Left-breast mammogram, CC. 27 y/o patient.
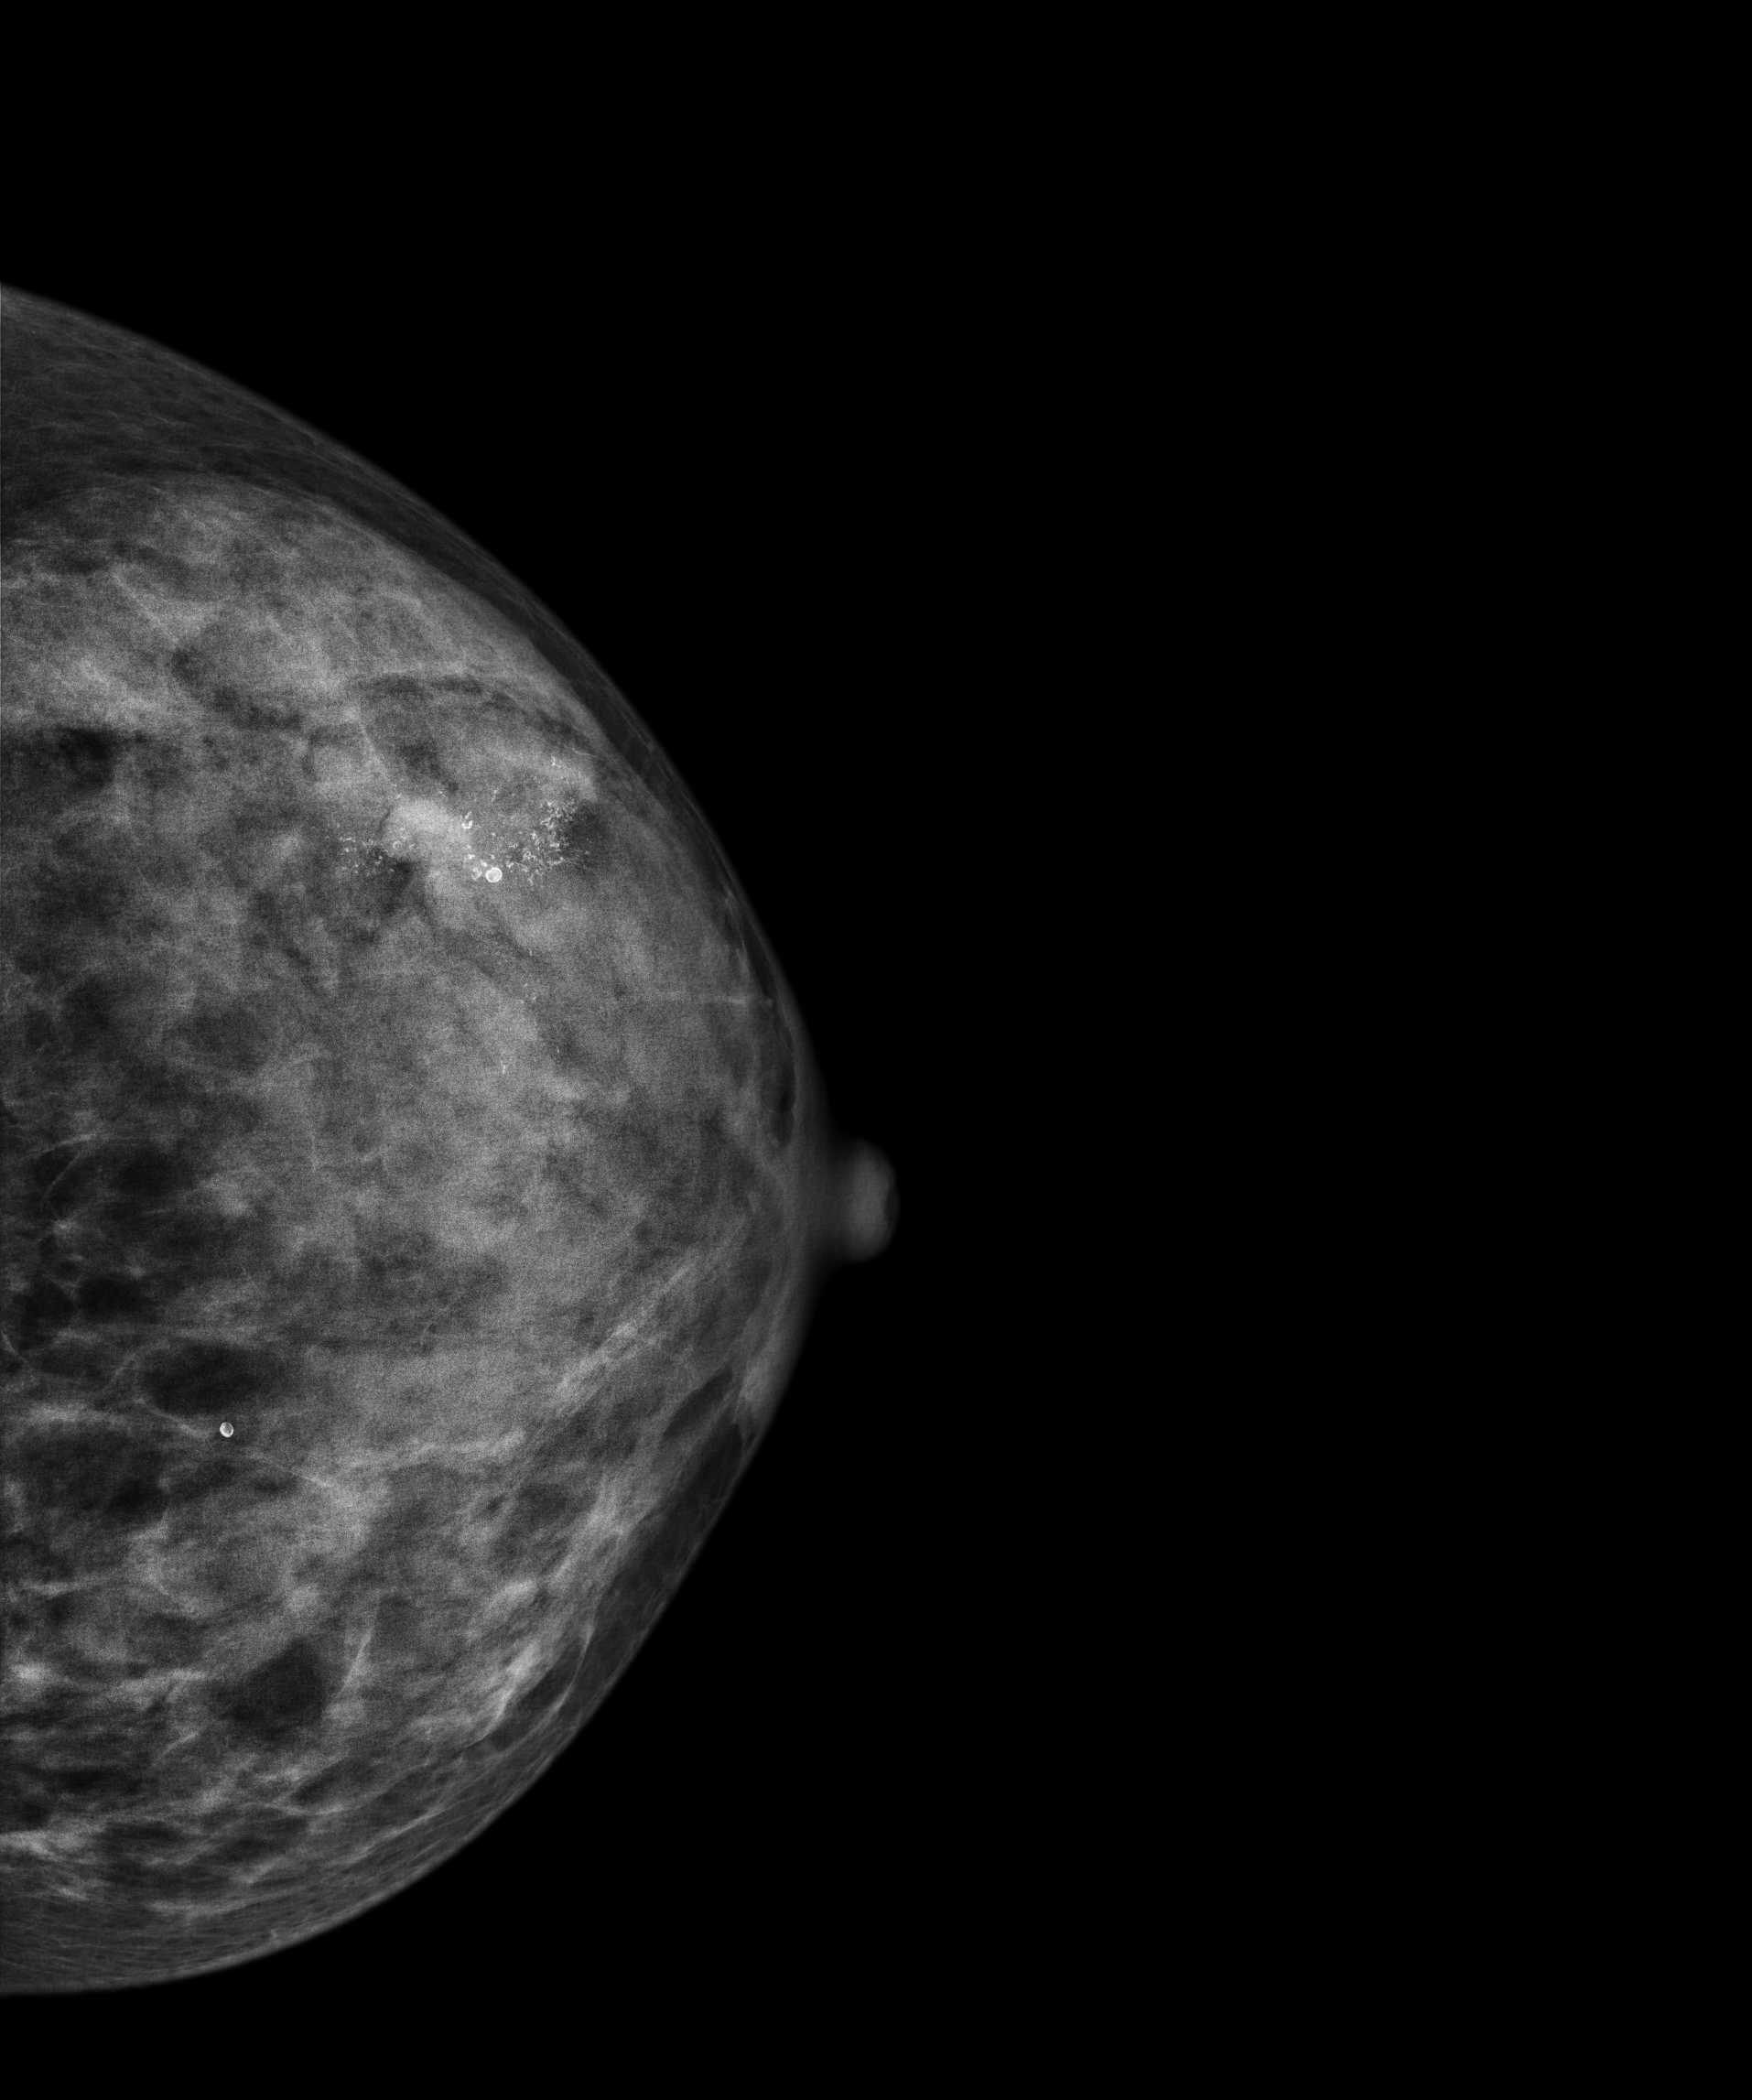
This breast has a mass and calcifications, biopsy-confirmed malignant. Molecular subtype: luminal B.